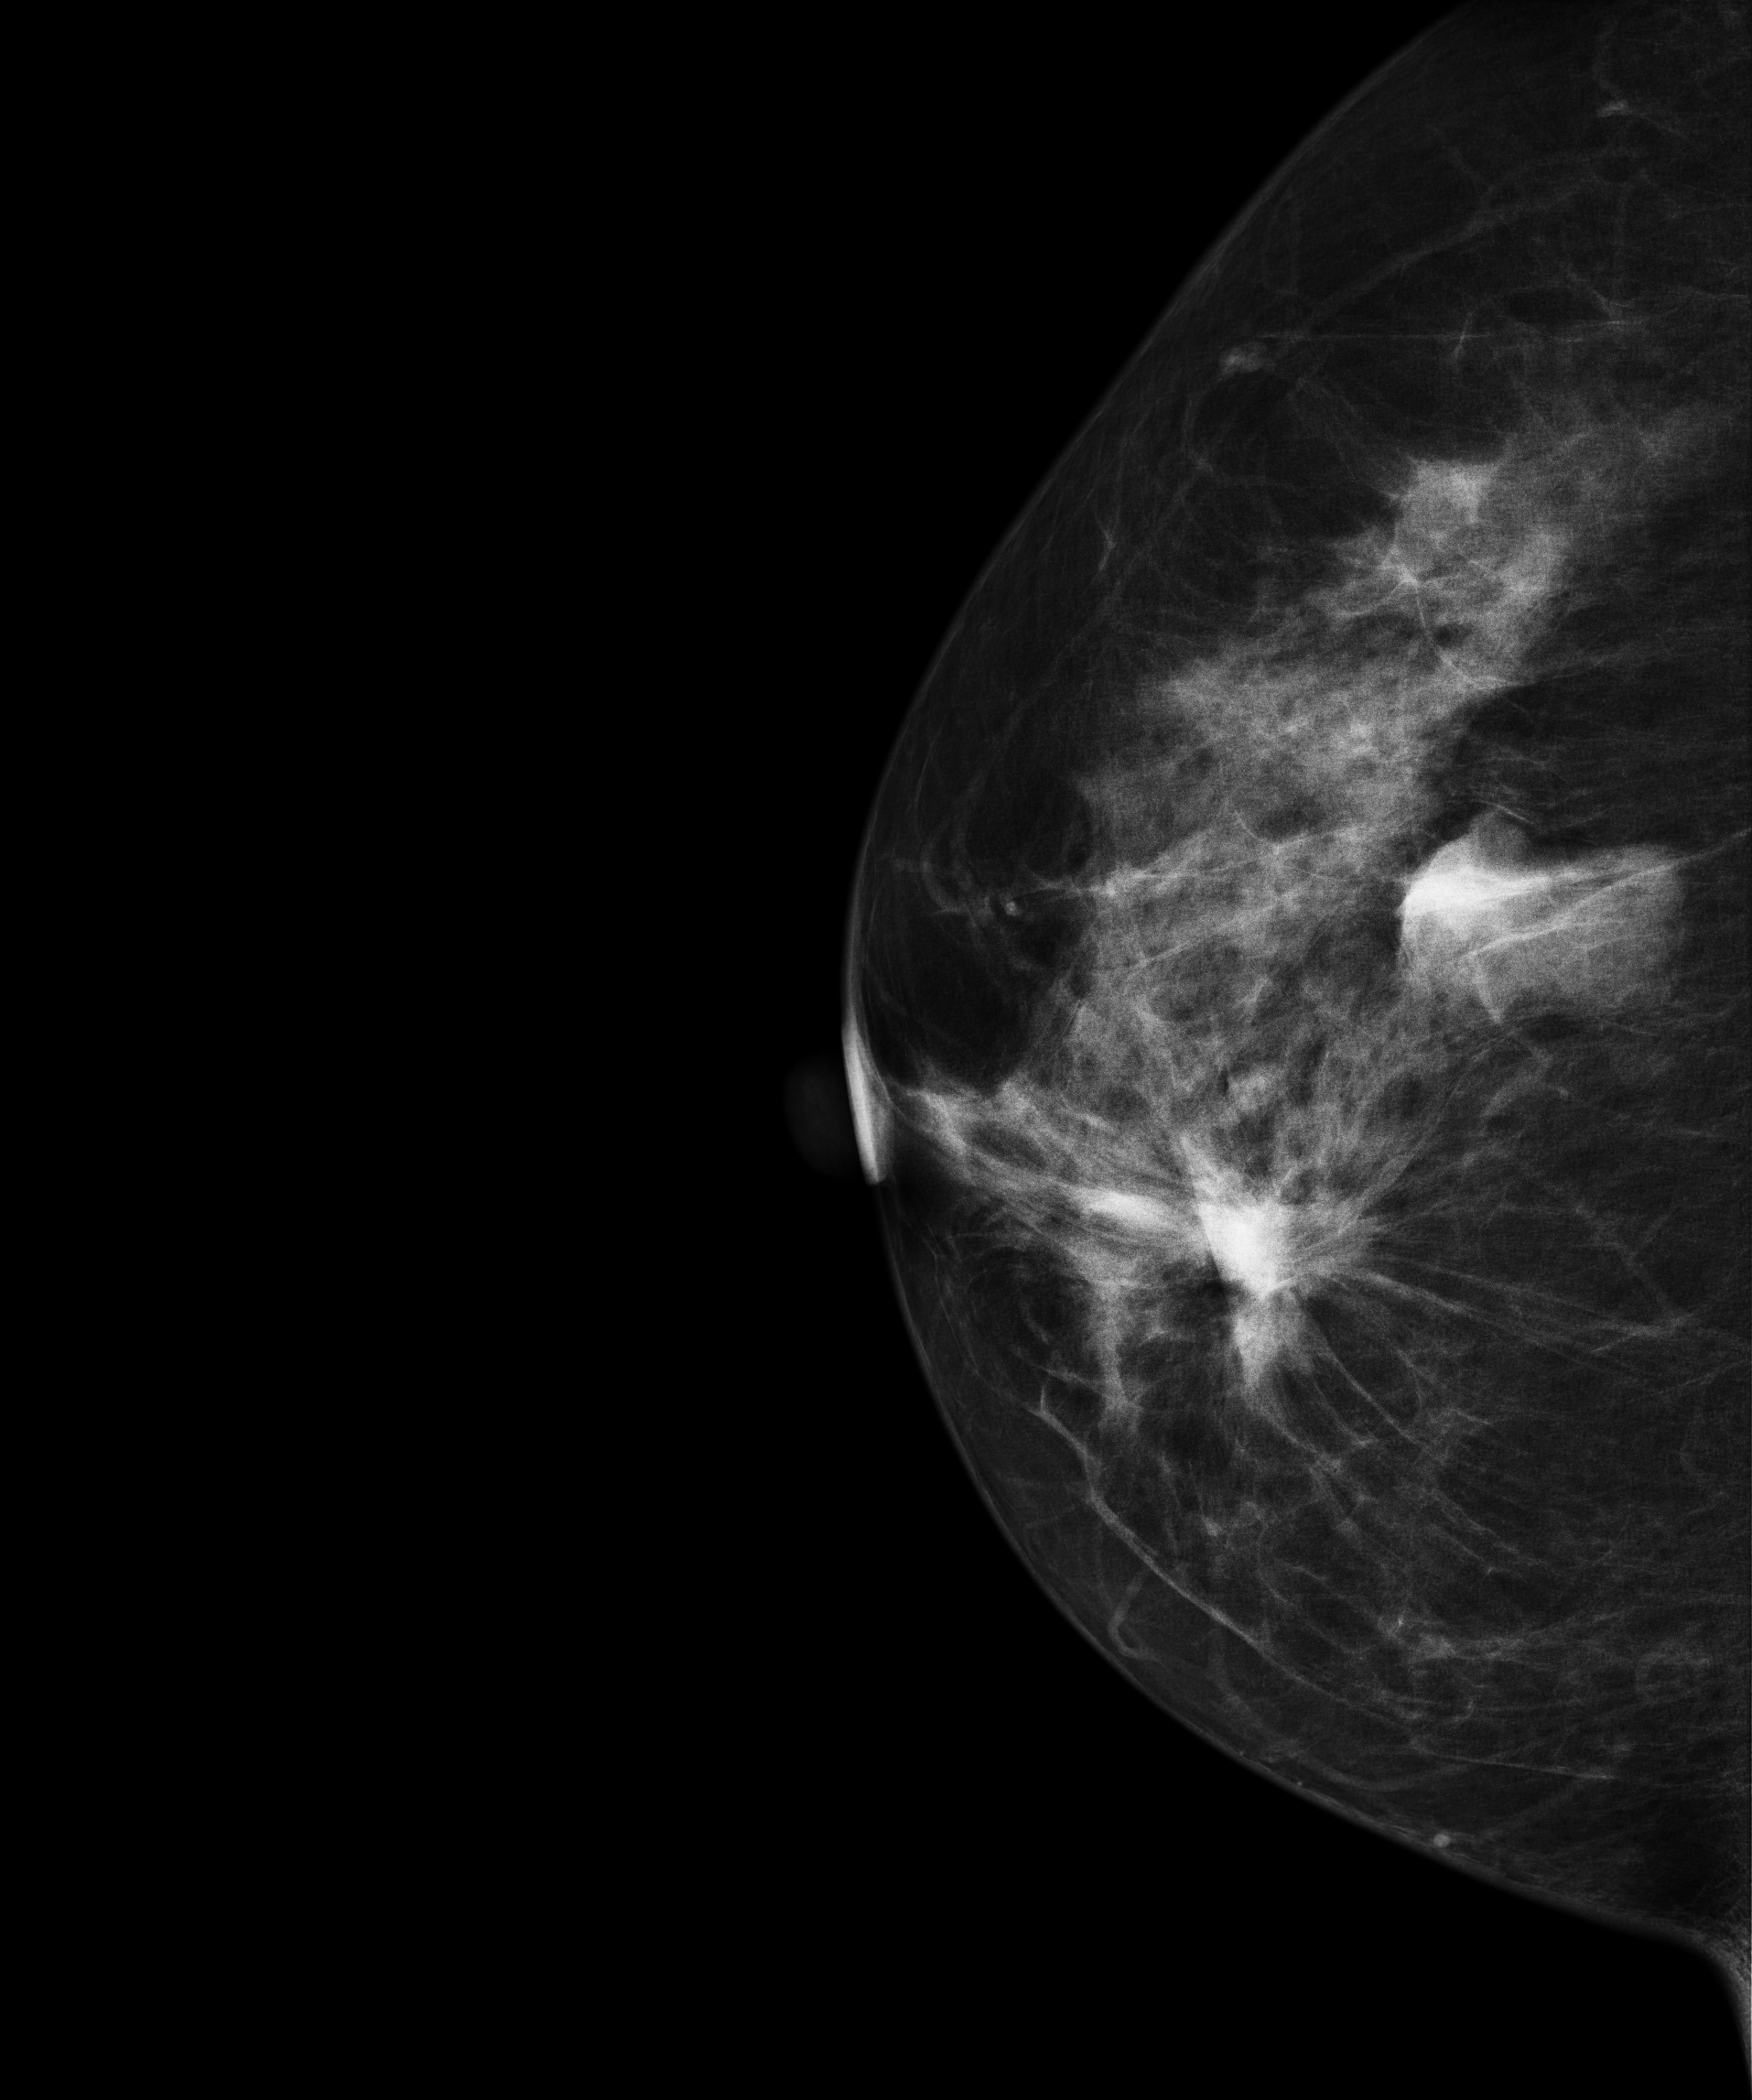
Mammogram, right breast, CC view. Patient age 55.
This breast has a mass, pathology-confirmed malignant.